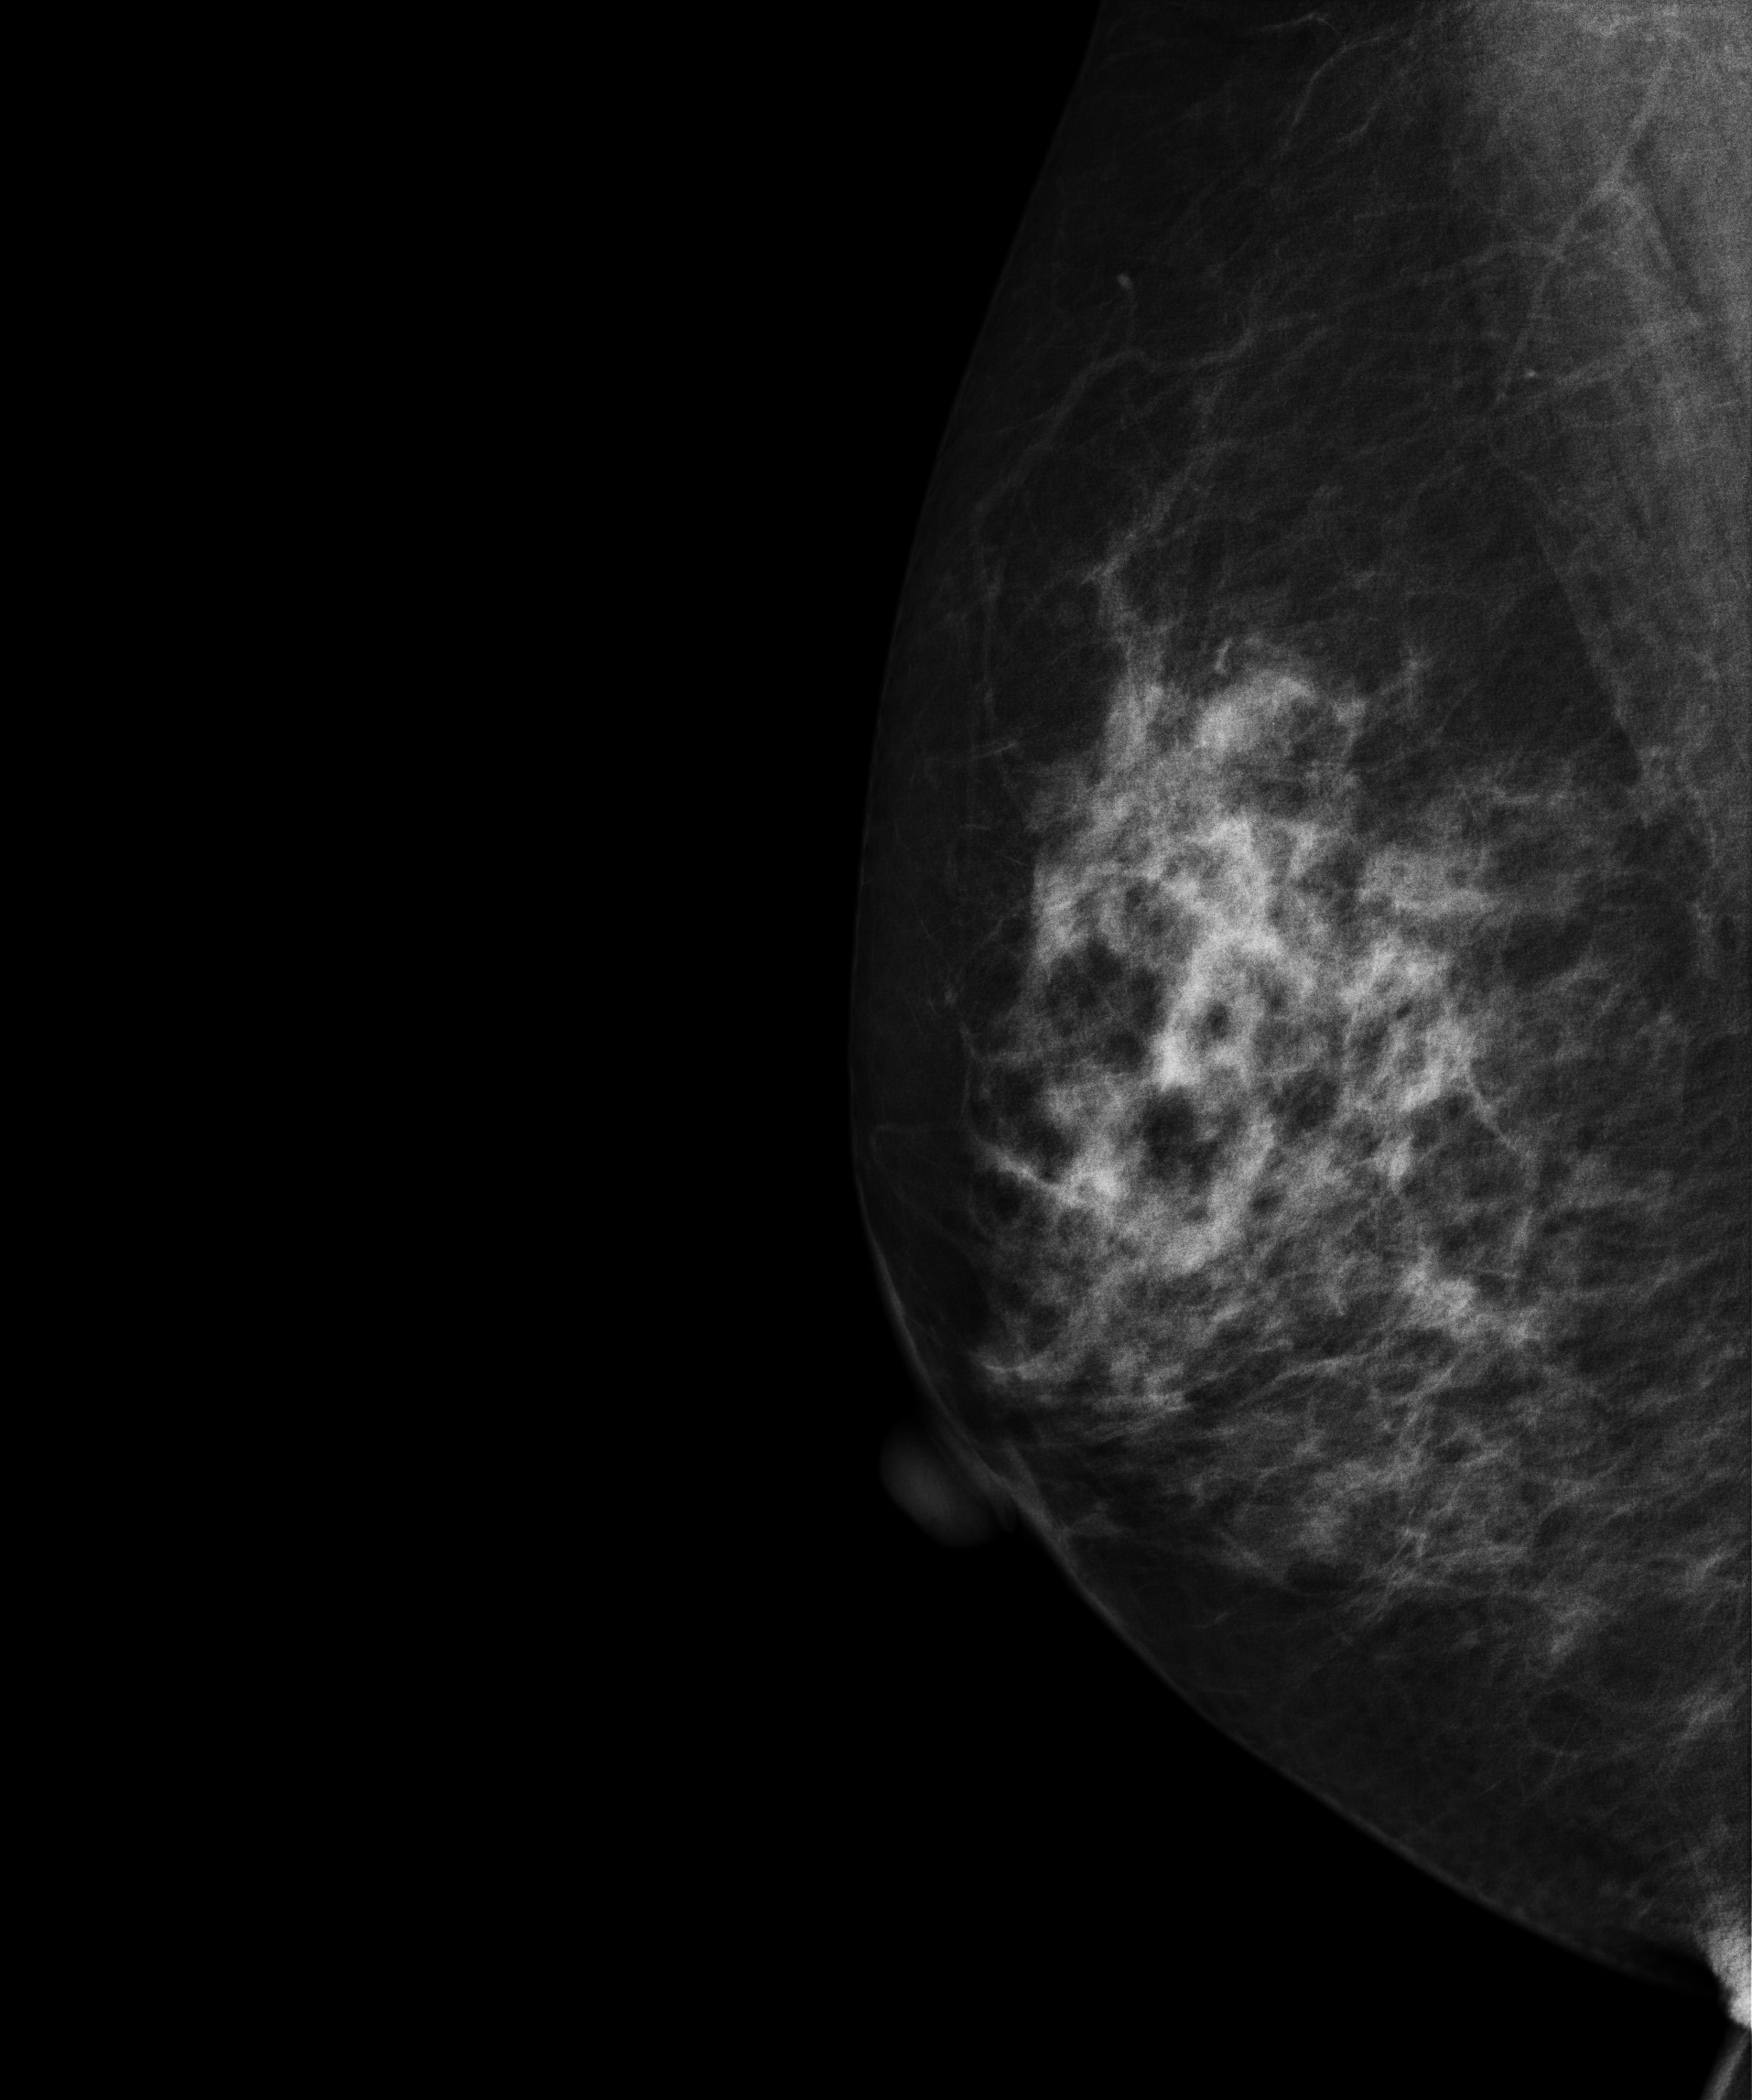
Mammogram, right breast, medio-lateral oblique view. 59 y/o patient.
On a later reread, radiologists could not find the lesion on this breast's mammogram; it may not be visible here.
This breast has a mass, histologically confirmed malignant. Molecular subtype: luminal B.